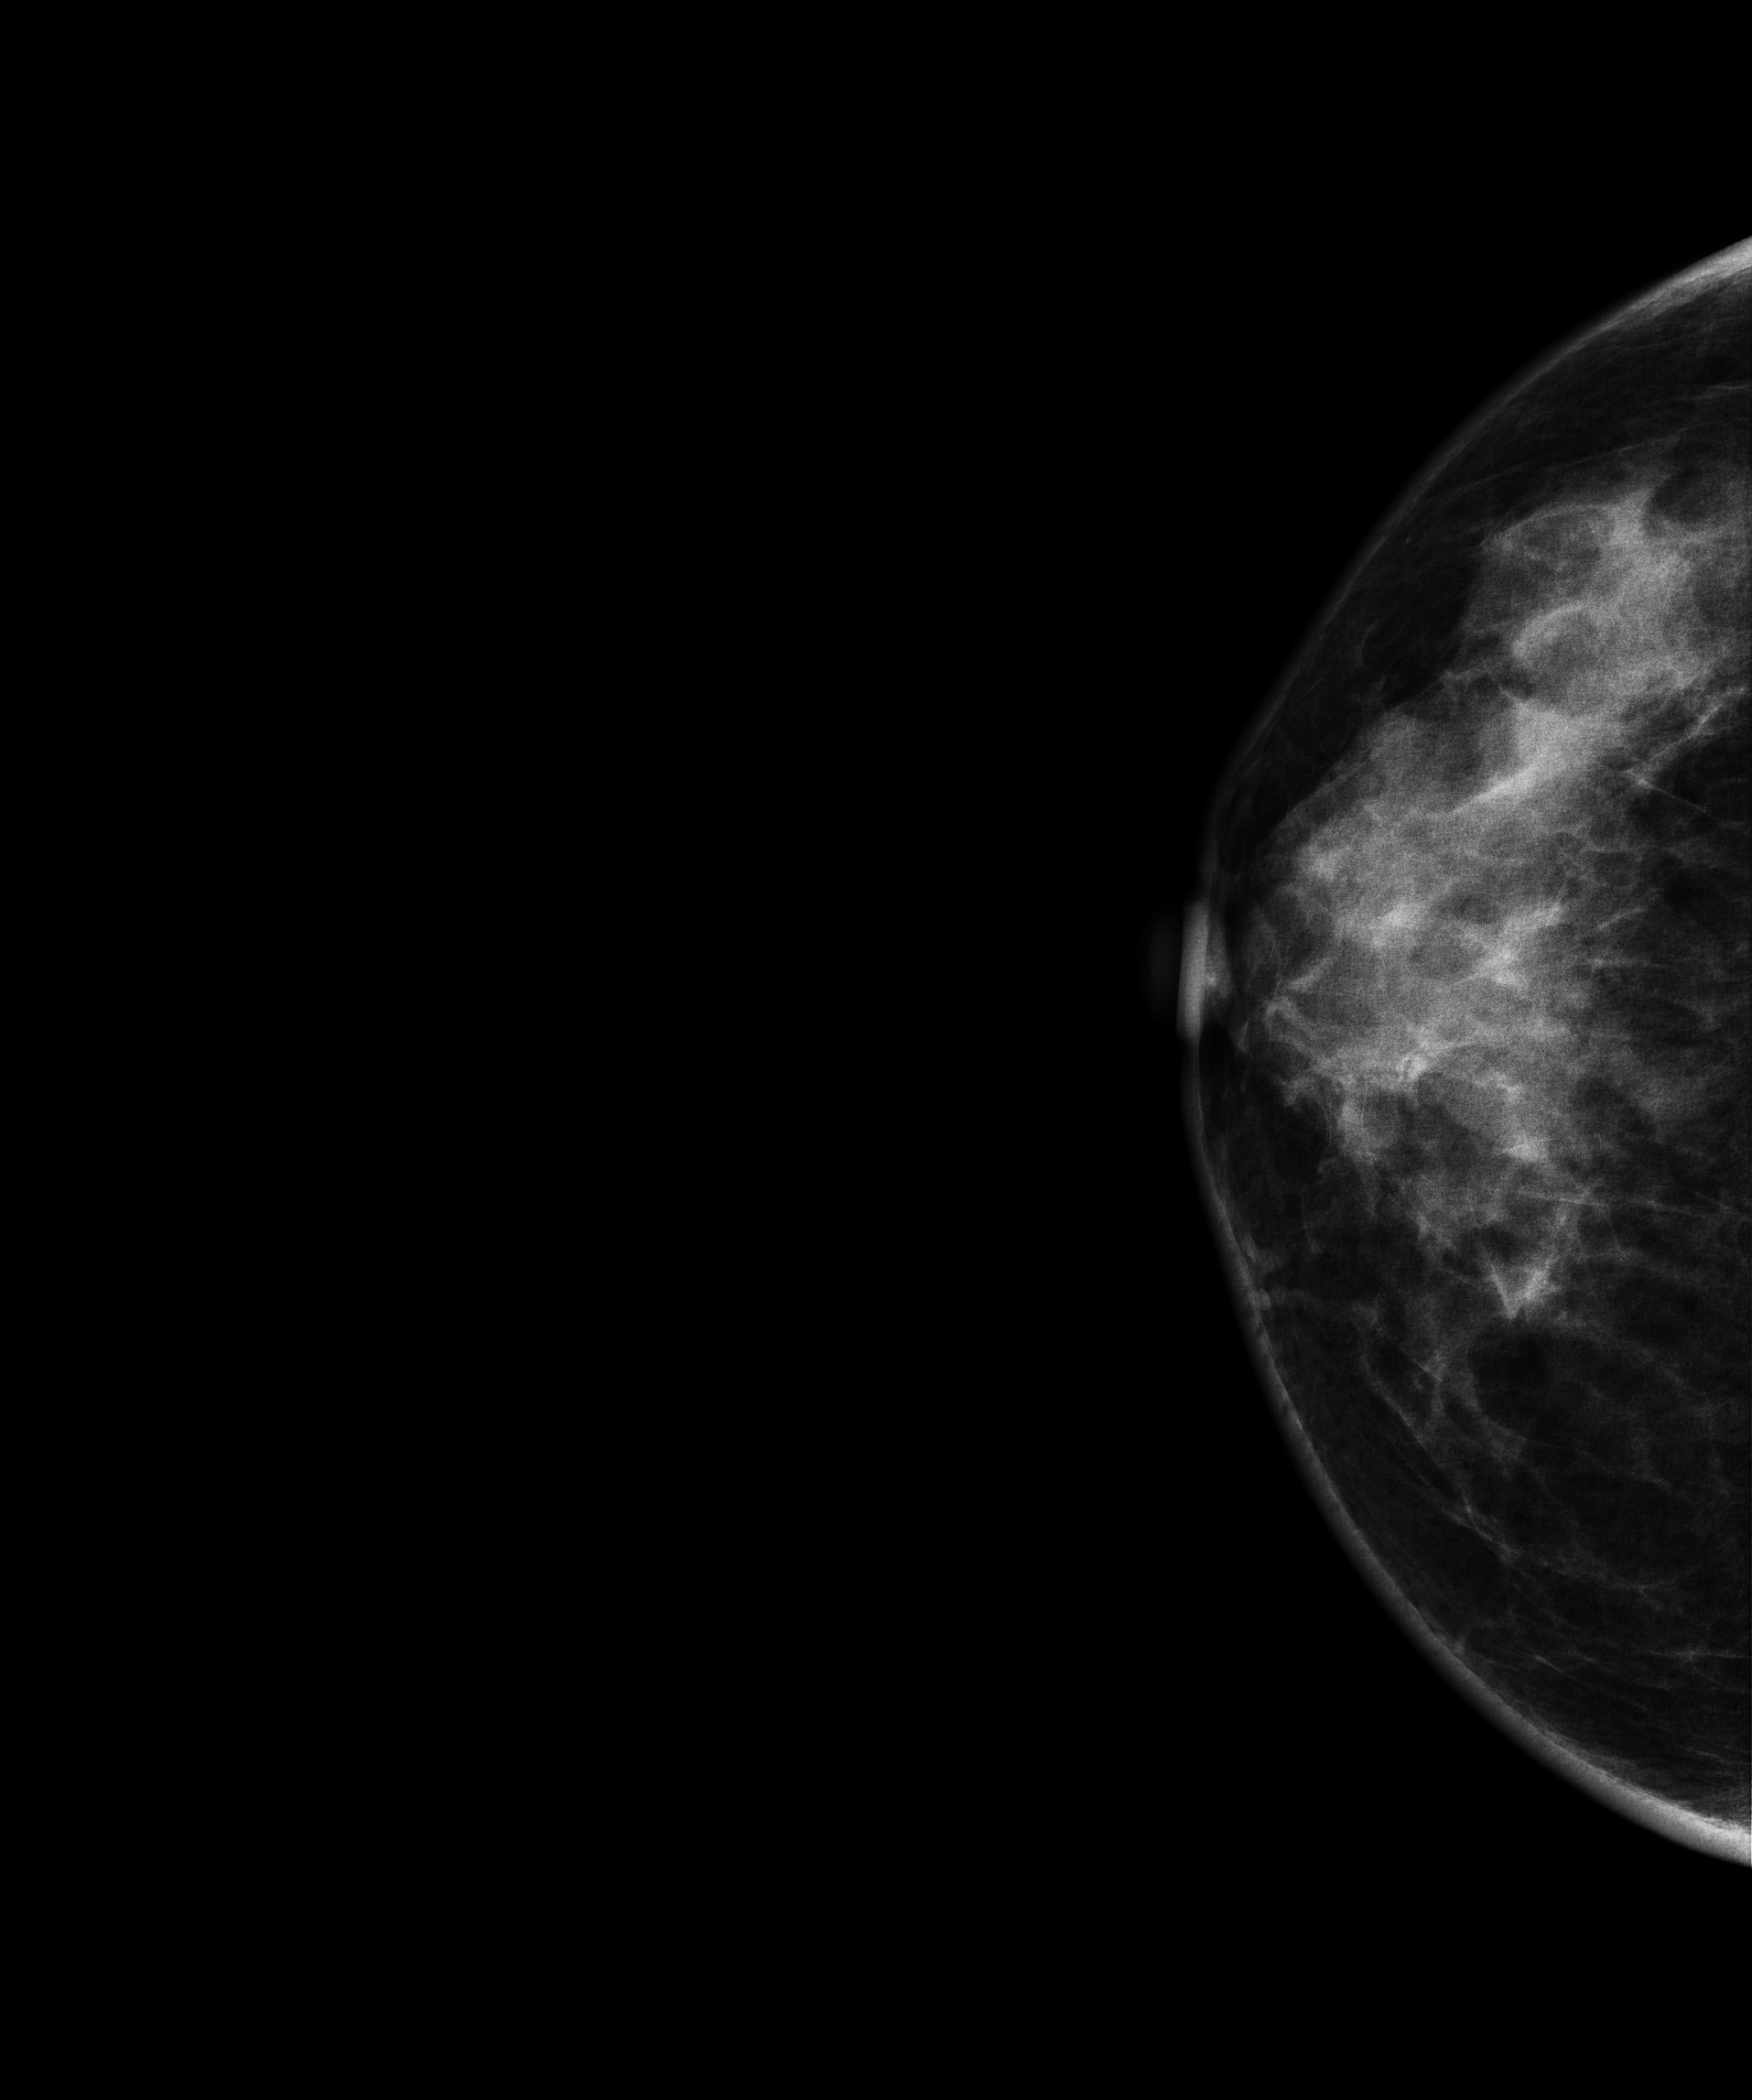
Right-breast mammogram, CC. 48-year-old patient.
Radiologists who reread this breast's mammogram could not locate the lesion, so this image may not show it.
This breast has a mass, histologically confirmed benign.